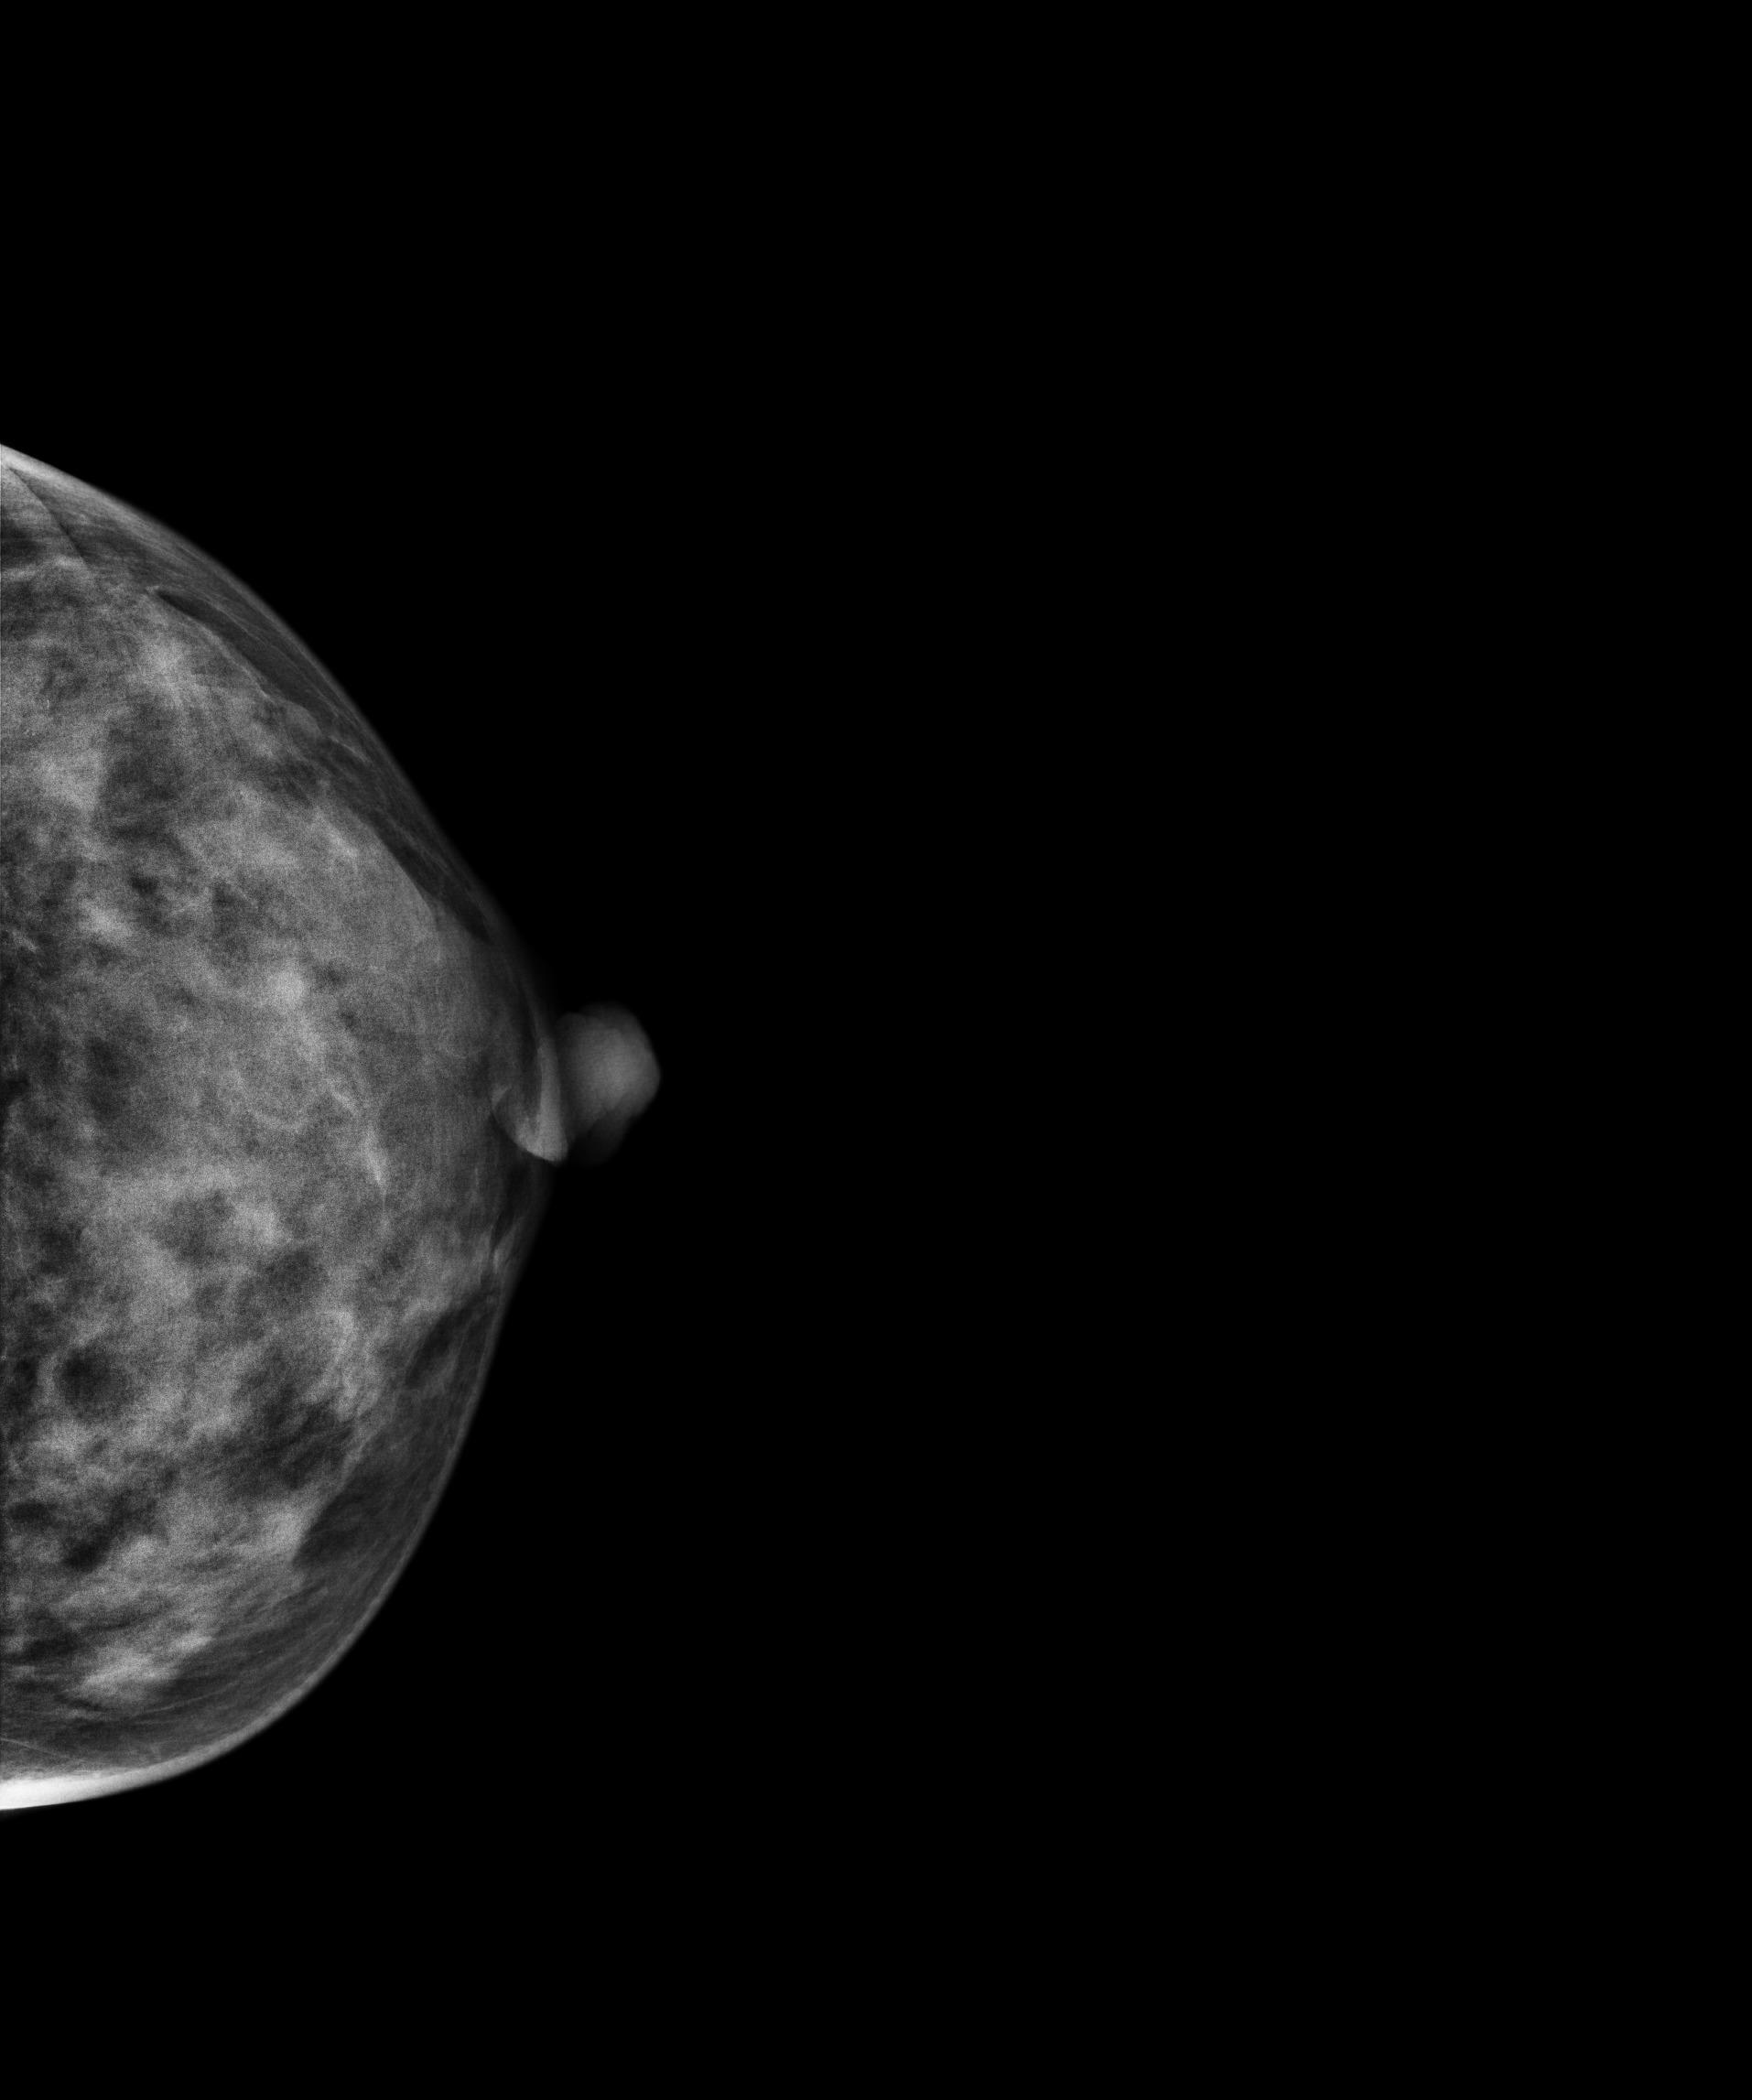
Mammogram, left breast, CC view. 36-year-old patient.
This breast has a mass and calcifications, biopsy-confirmed malignant. Molecular subtype: luminal B.